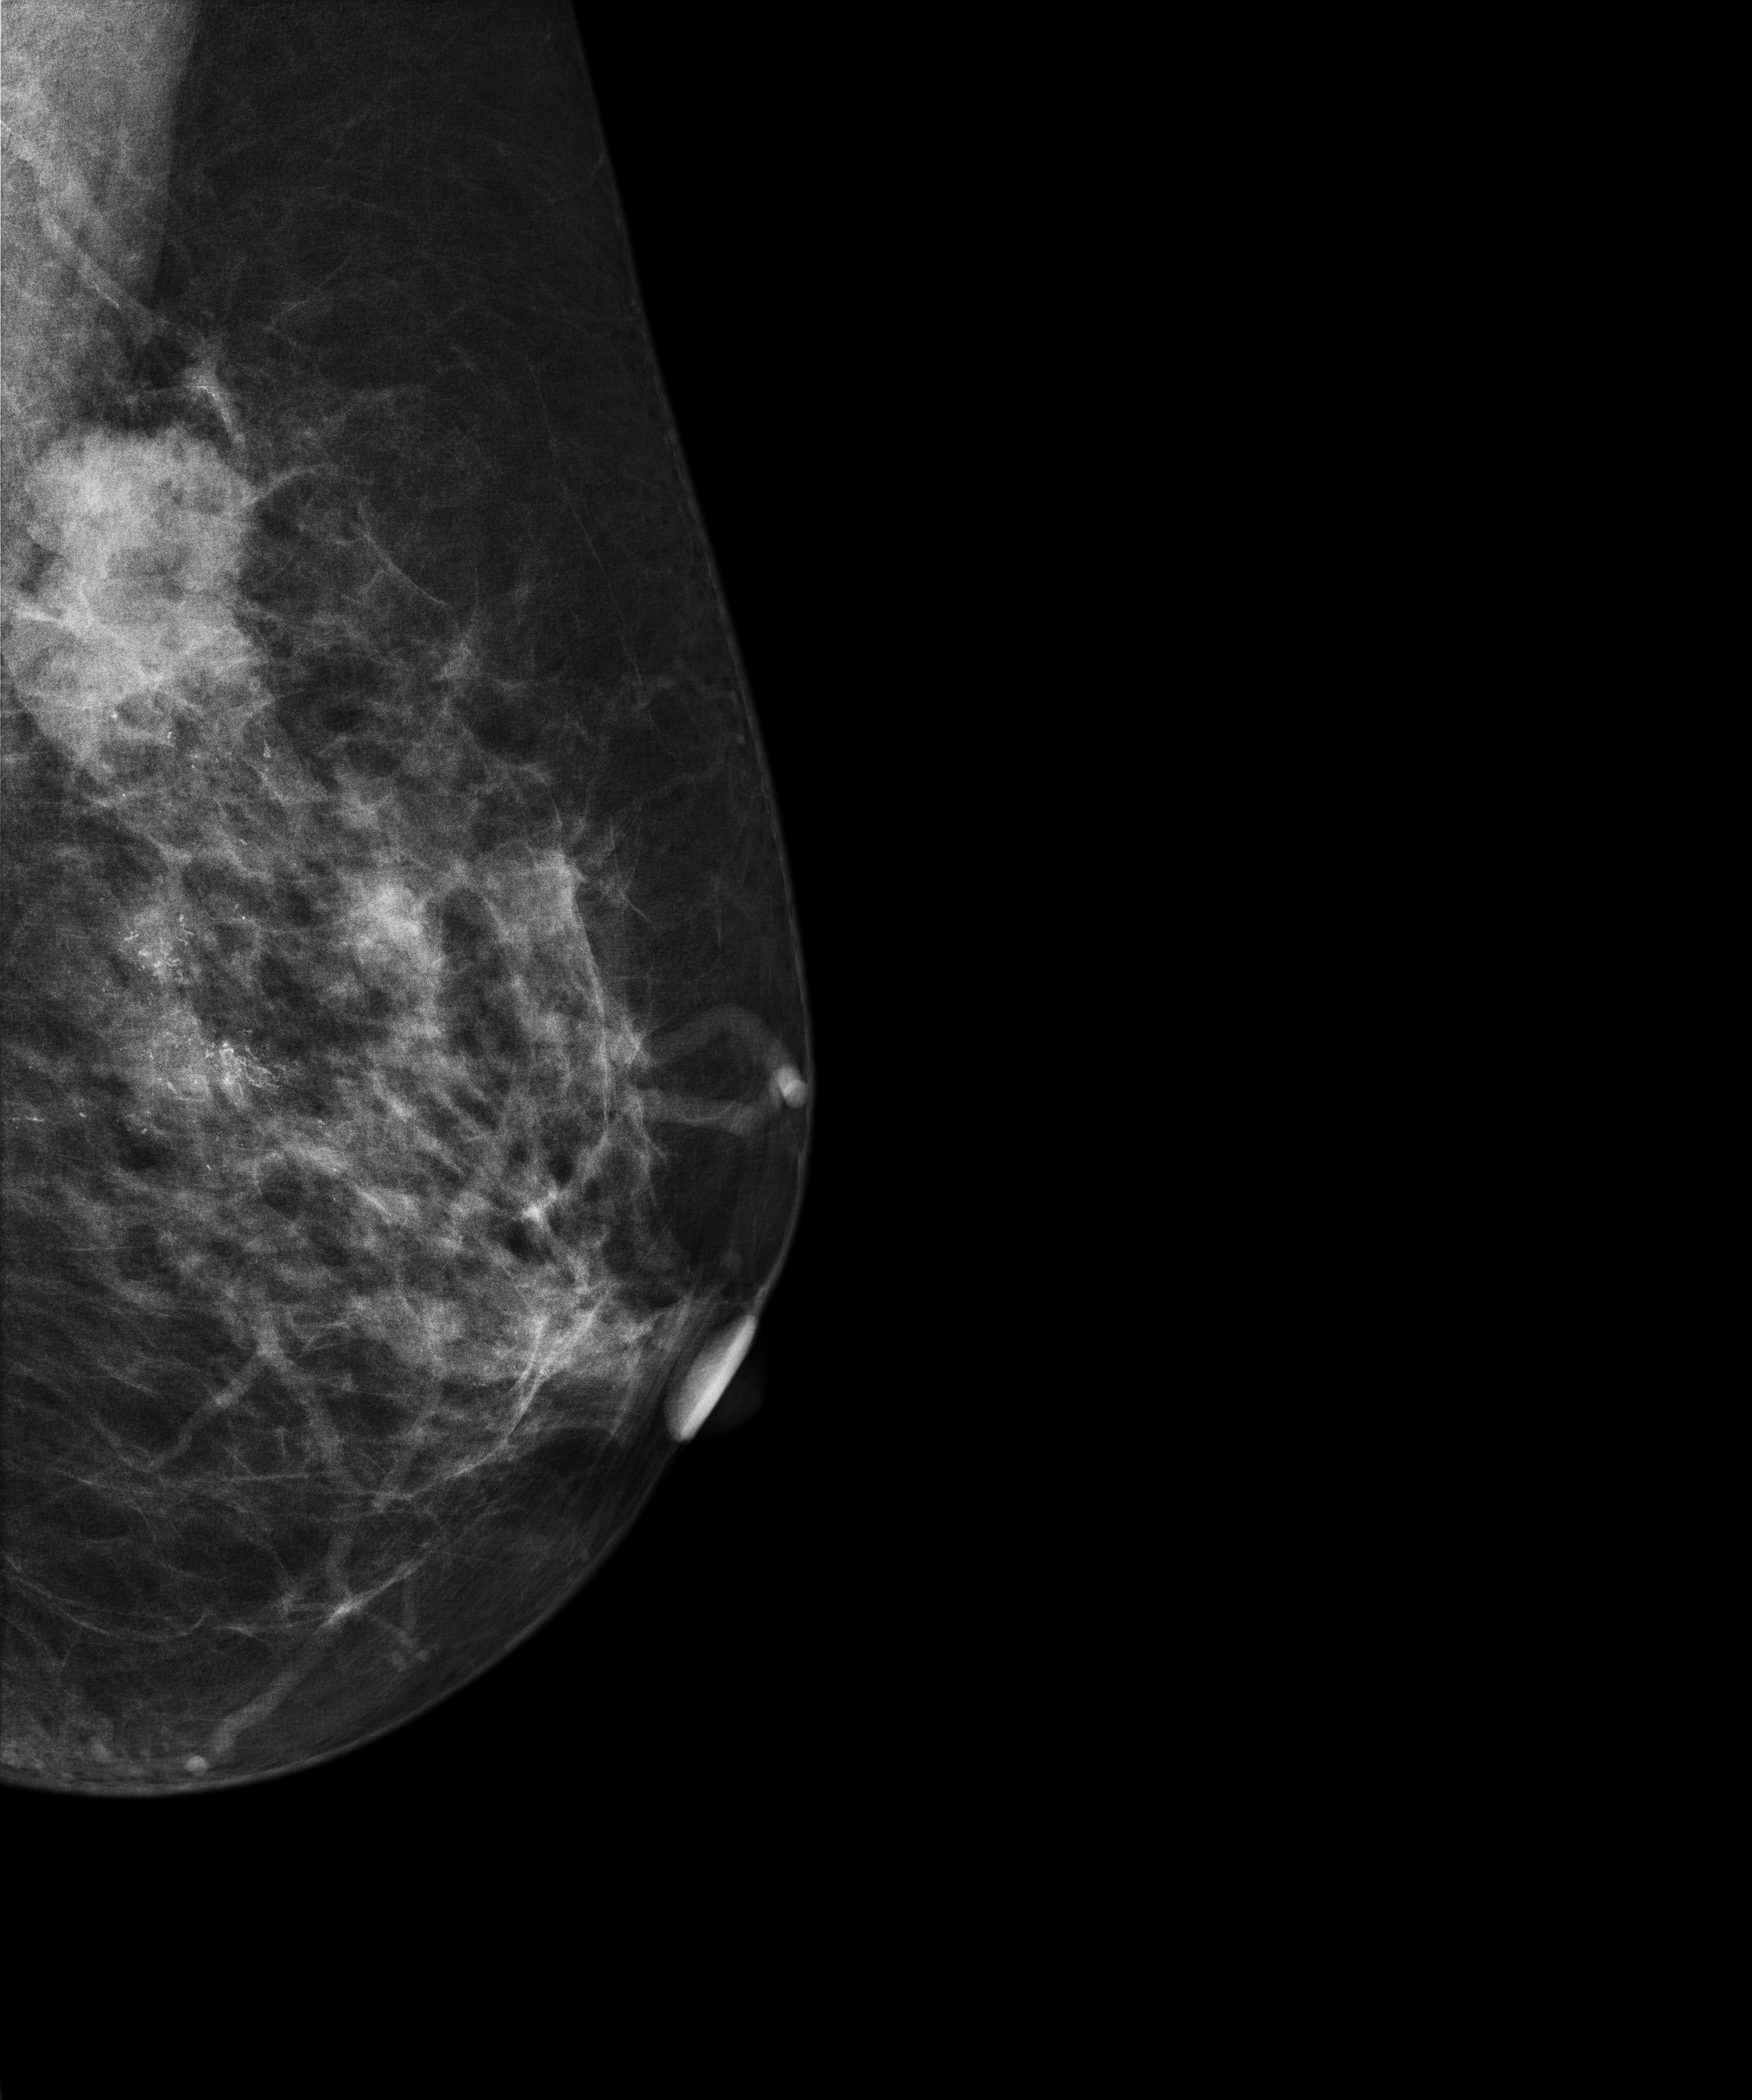
MLO mammogram of the left breast. Patient age 58.
This breast has a mass and calcifications, pathology-confirmed malignant. Molecular subtype: luminal A.